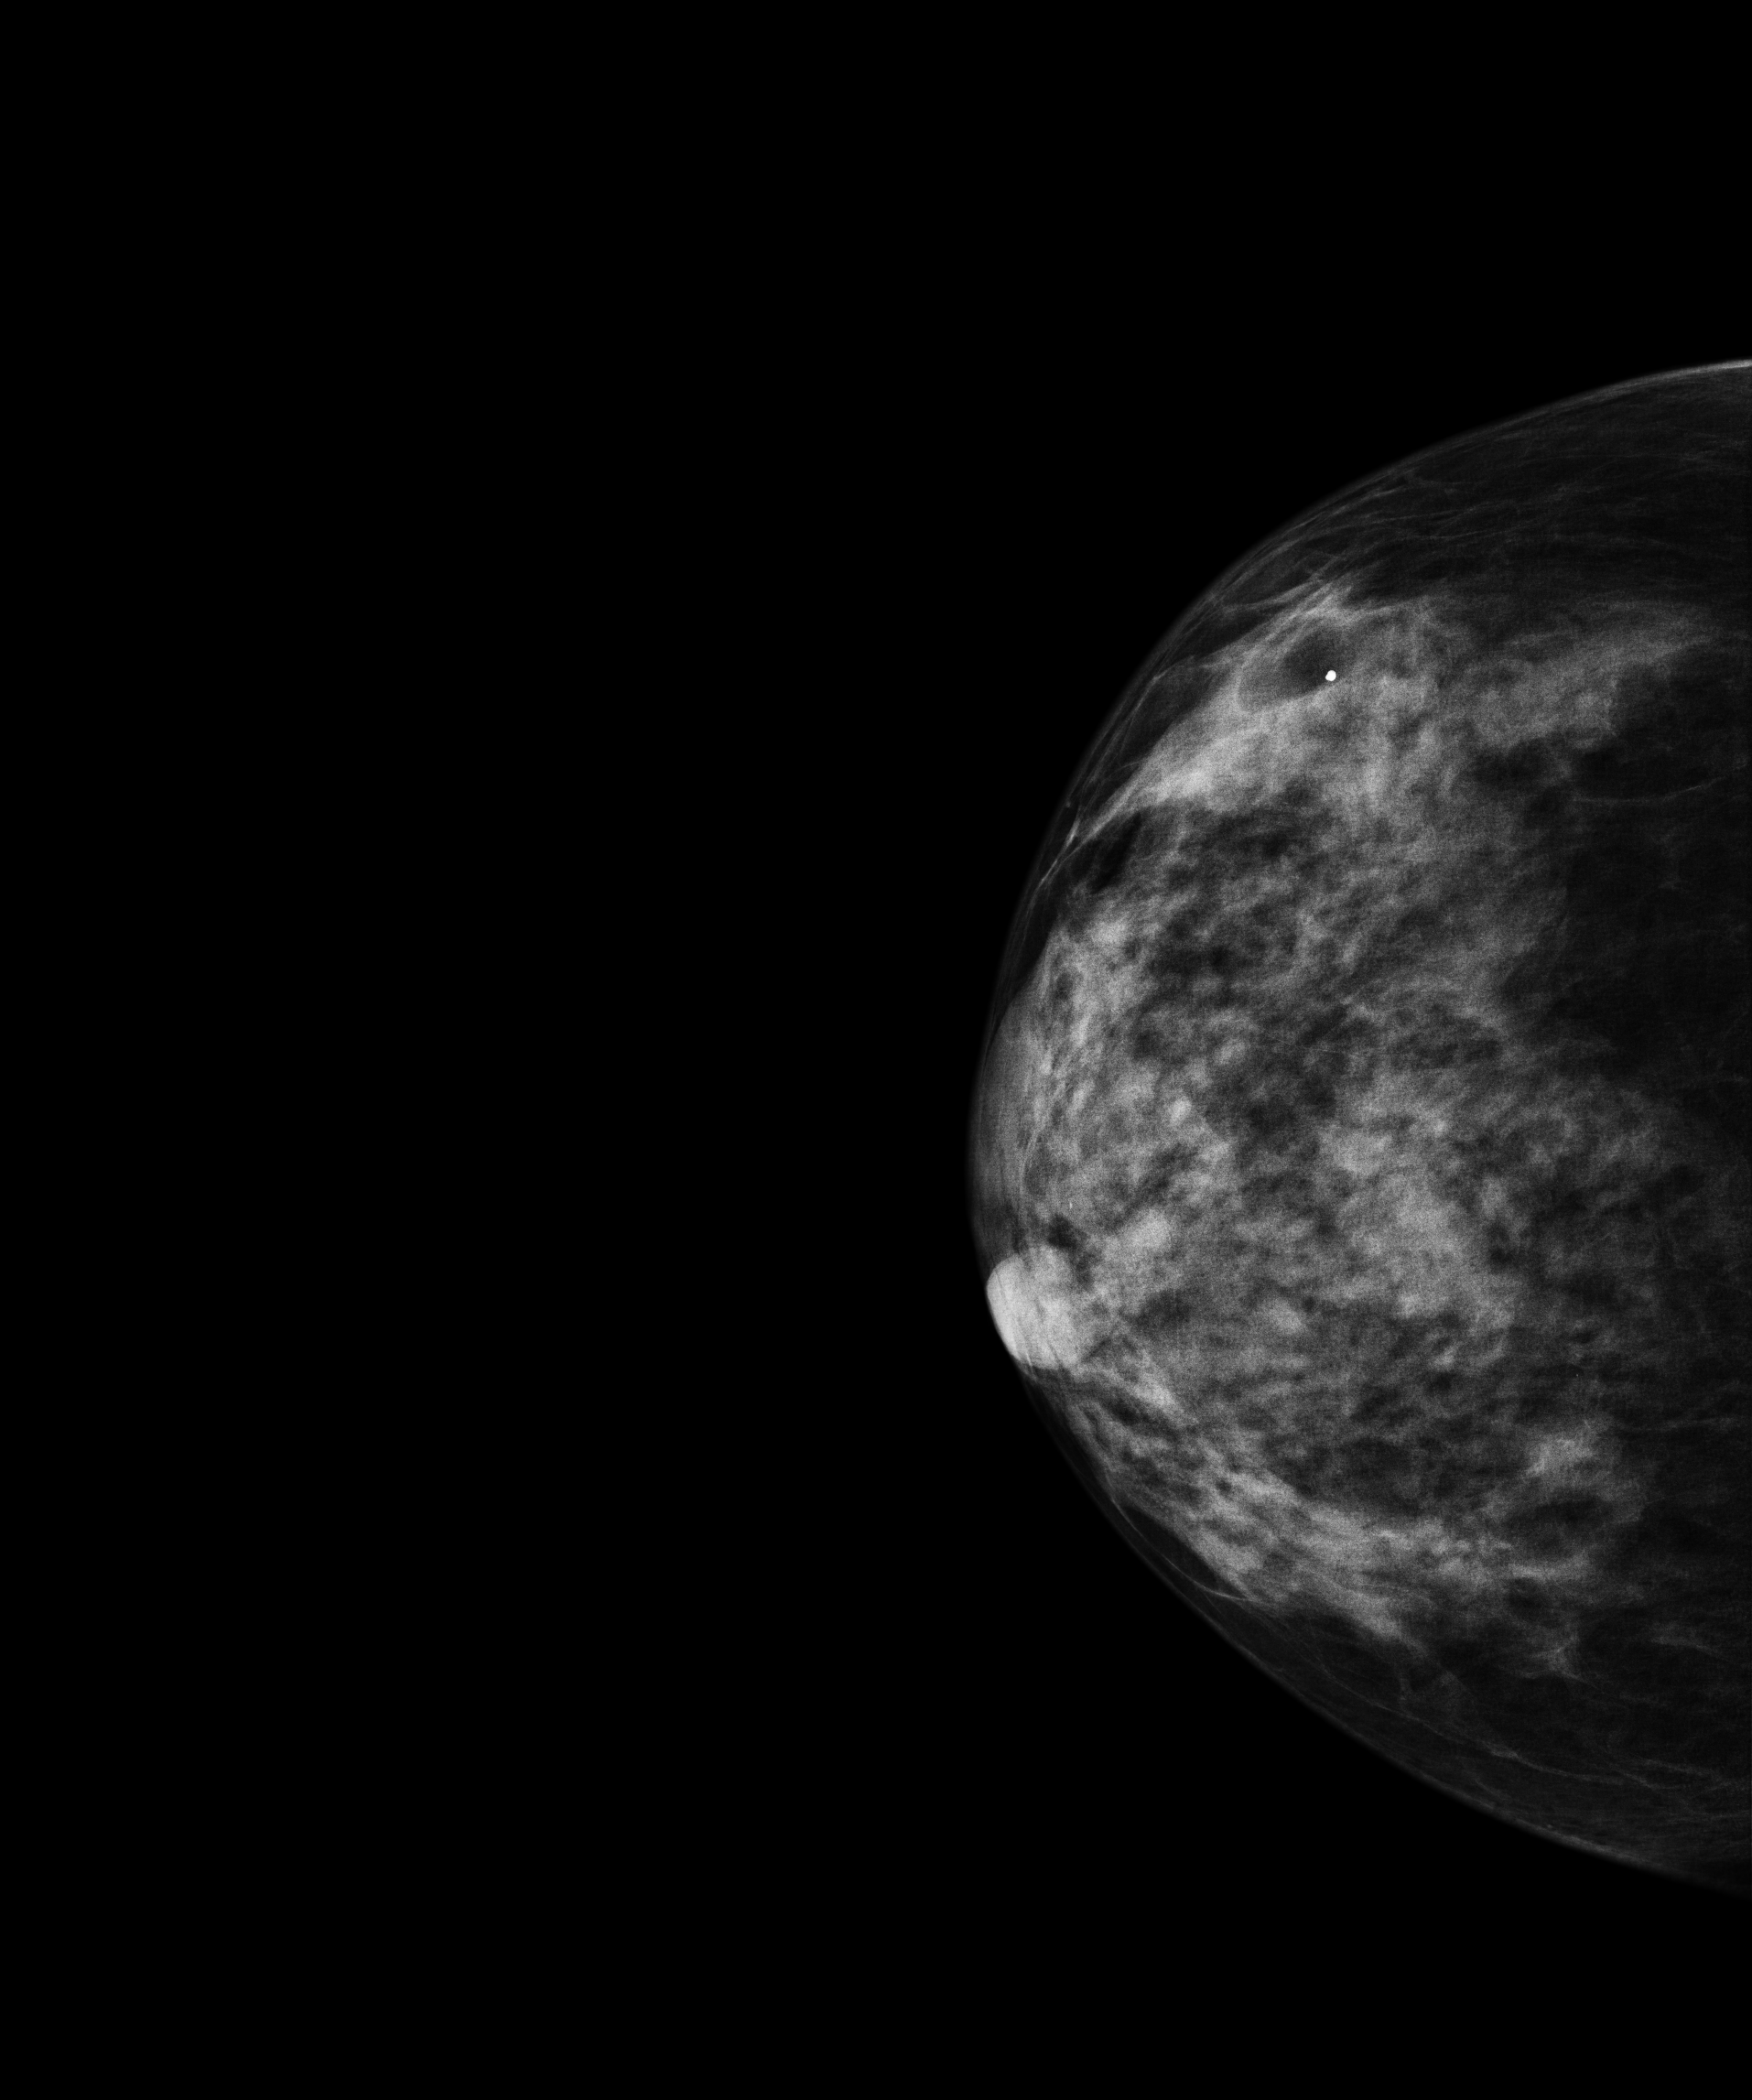
Cranio-caudal mammogram of the right breast. 57 y/o patient.
This breast has a mass, biopsy-confirmed malignant. Molecular subtype: luminal A.